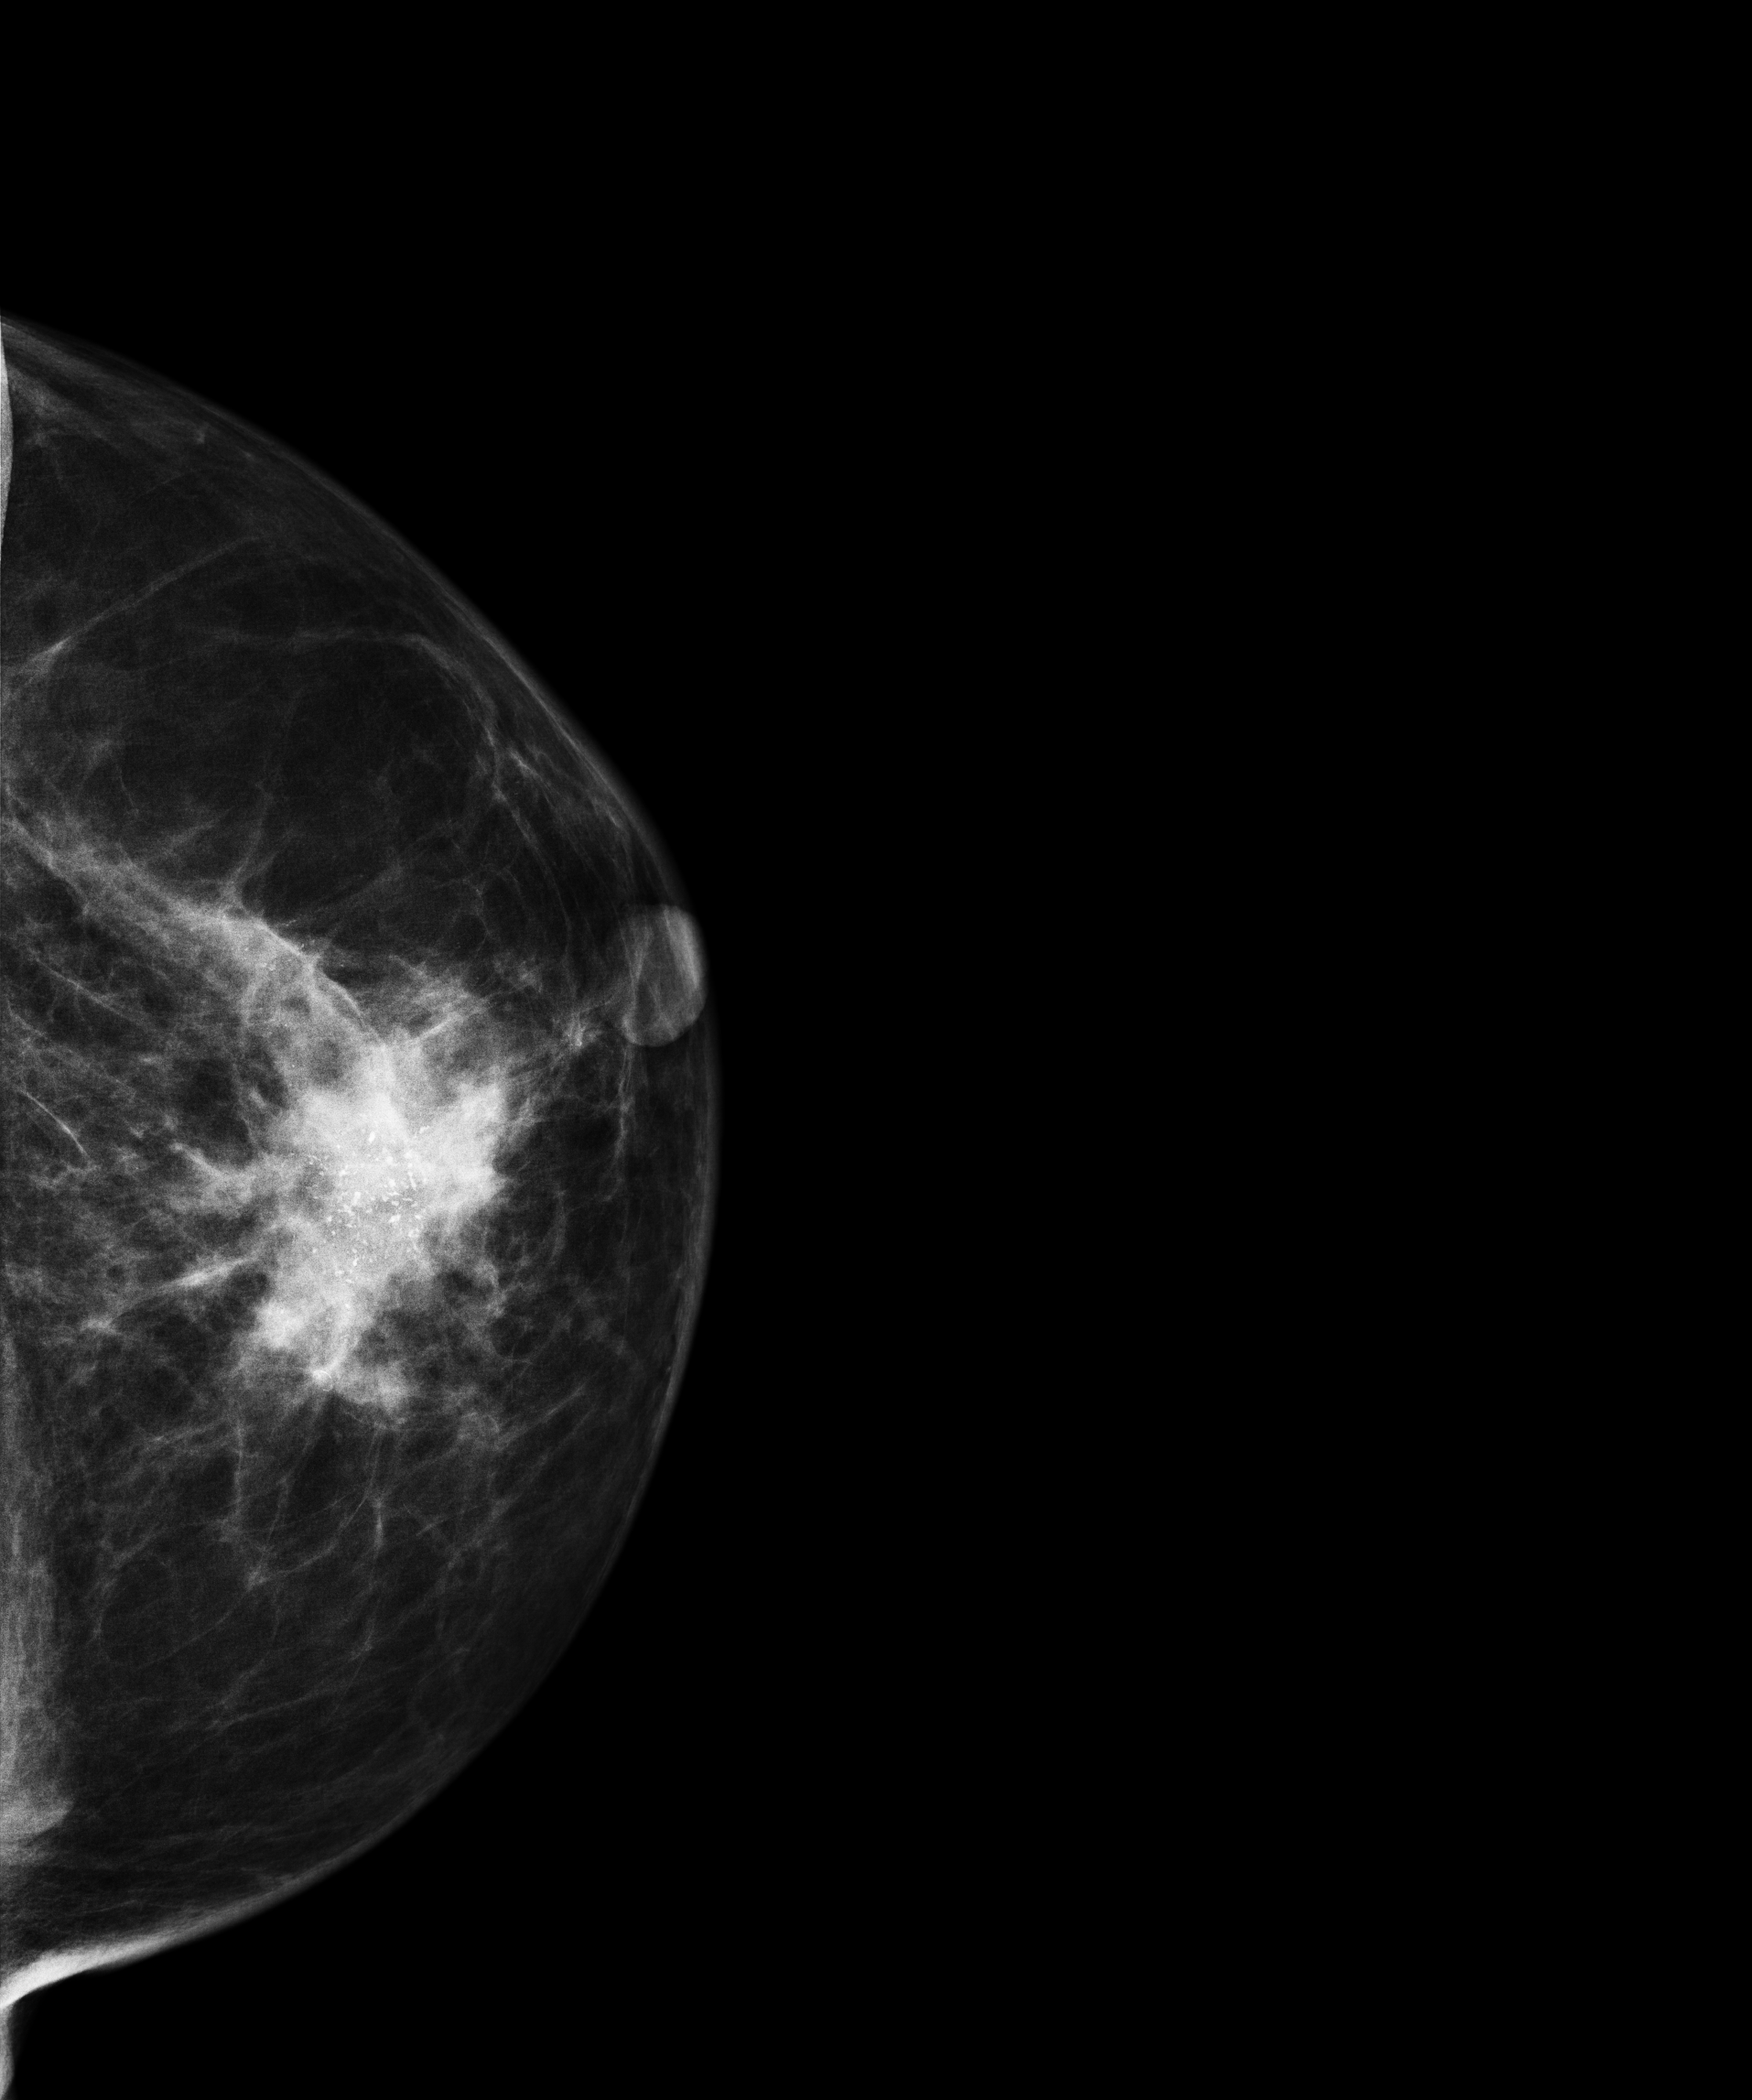
Mammogram — left cranio-caudal. Patient age 60.
This breast has a mass and calcifications, pathology-confirmed malignant. Molecular subtype: HER2-enriched.